CC mammogram of the left breast. 52-year-old patient.
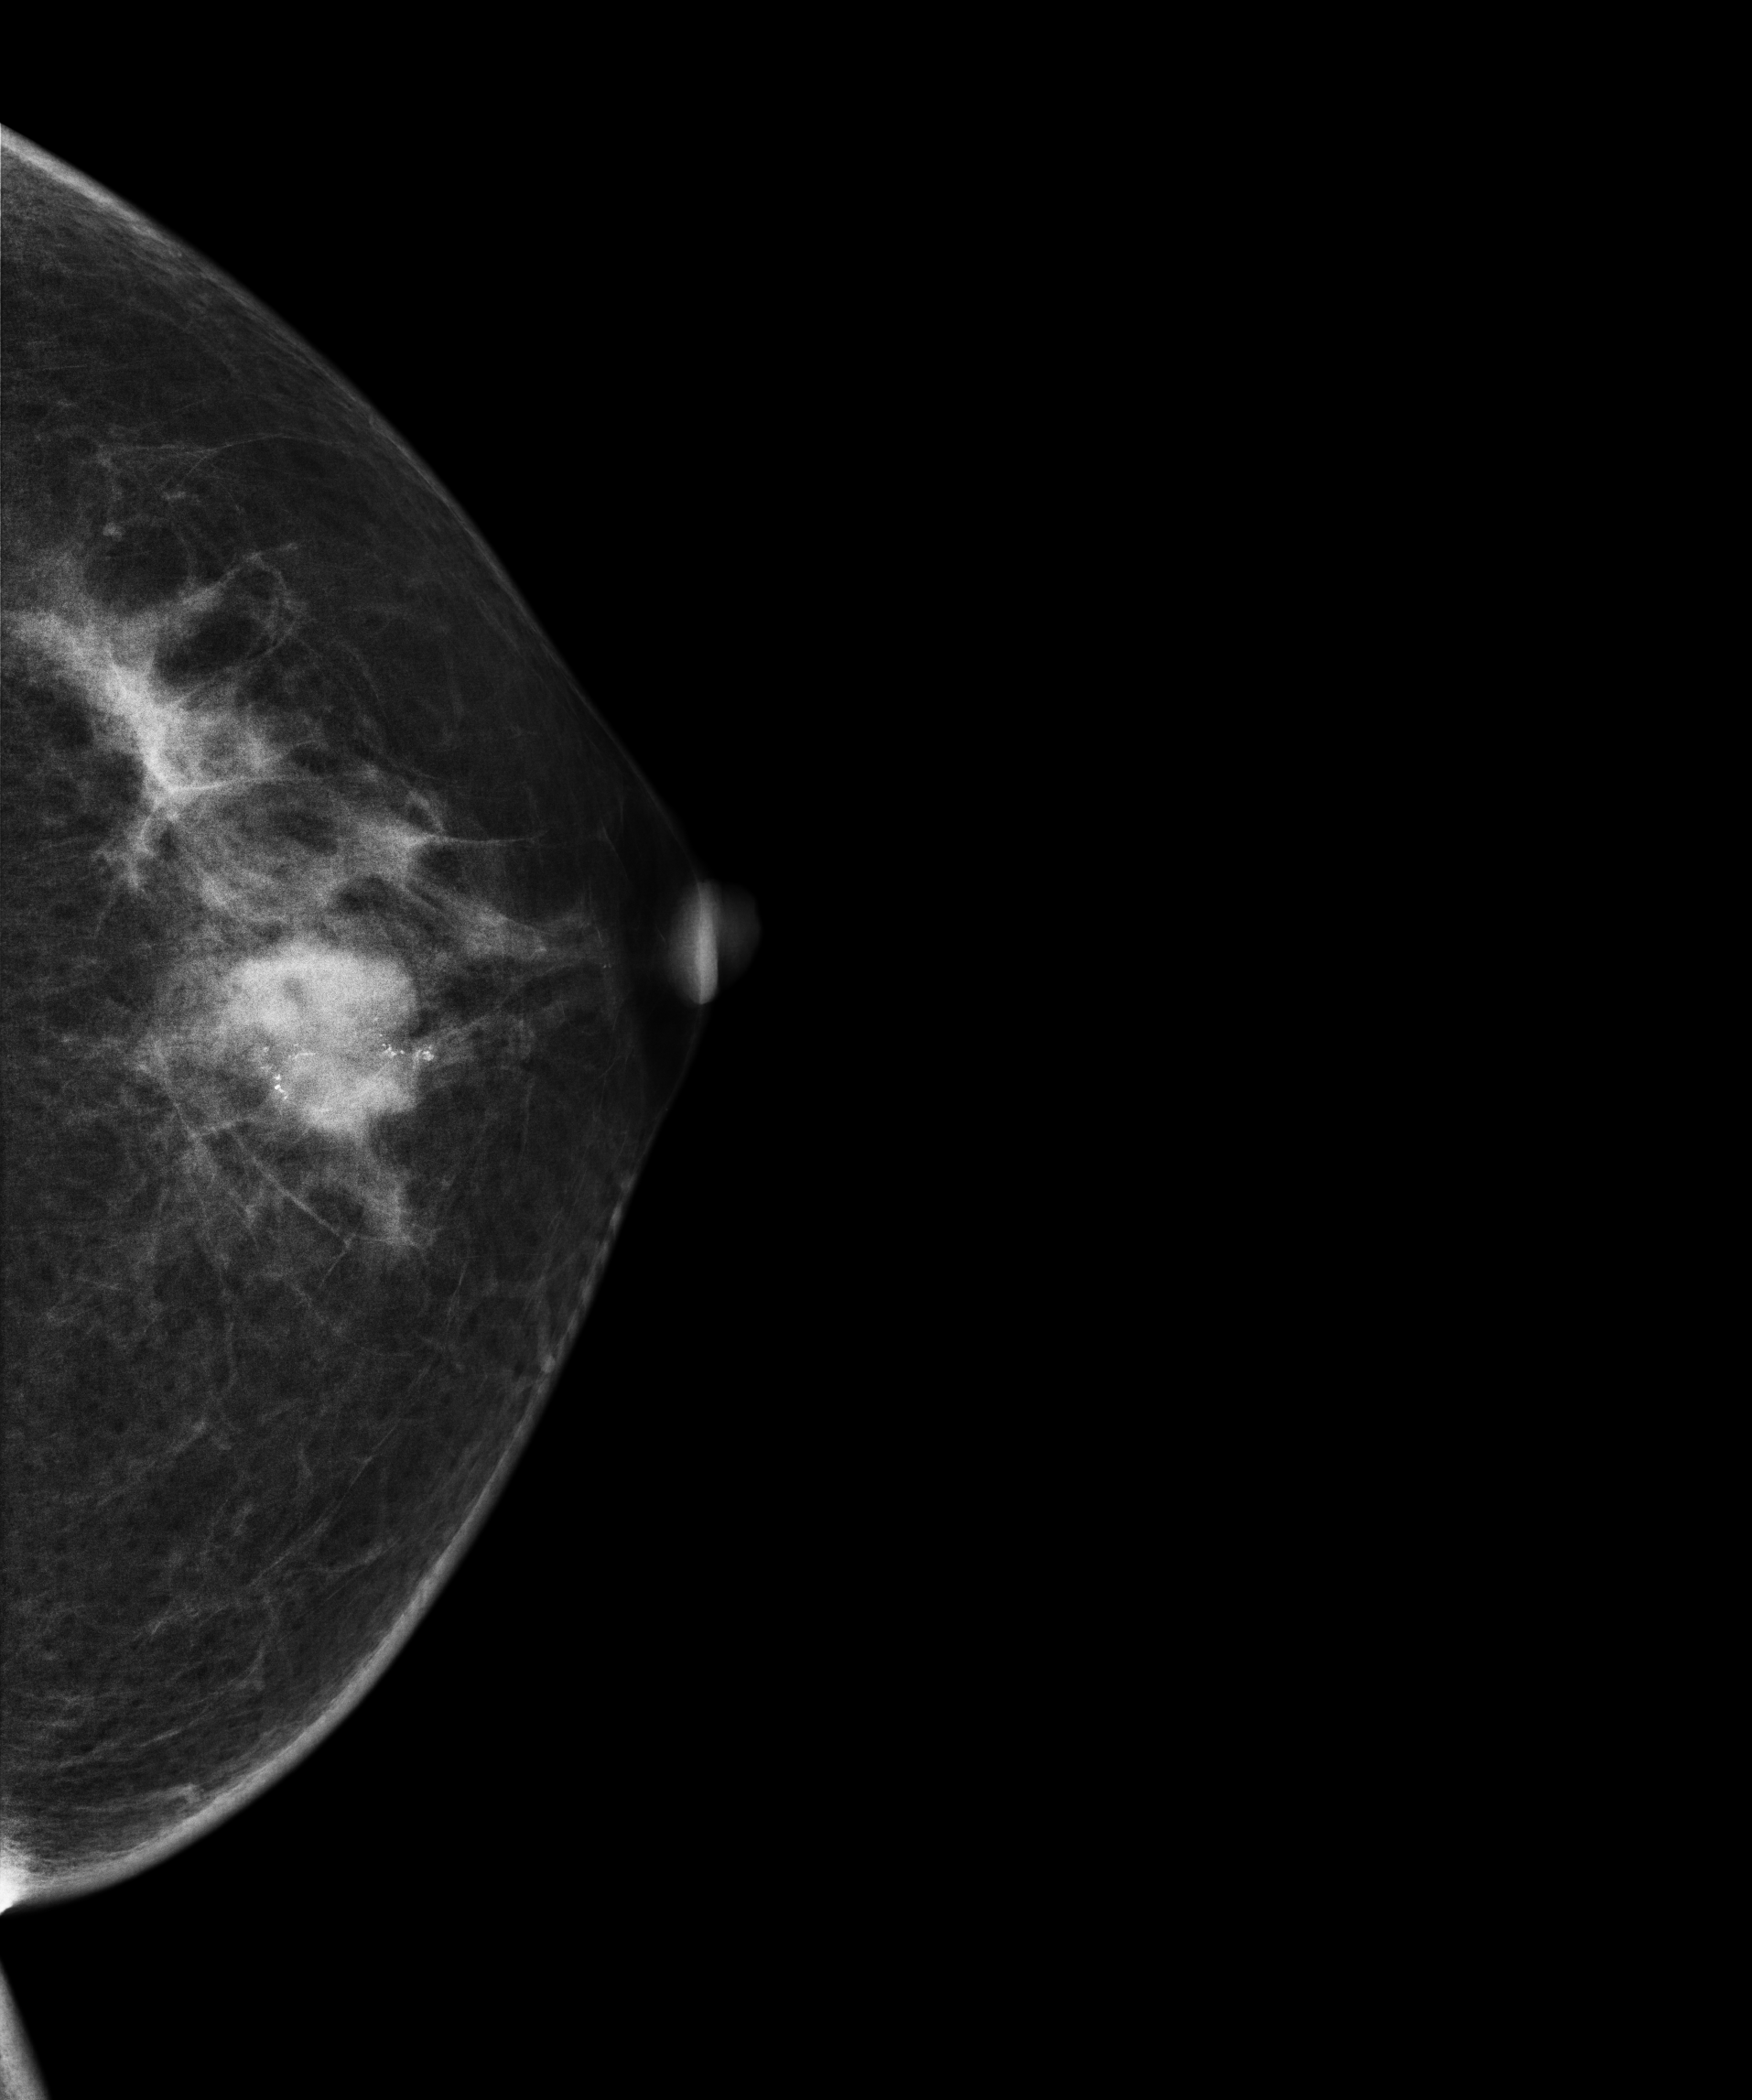
This breast has a mass and calcifications, biopsy-confirmed malignant. Molecular subtype: luminal B.